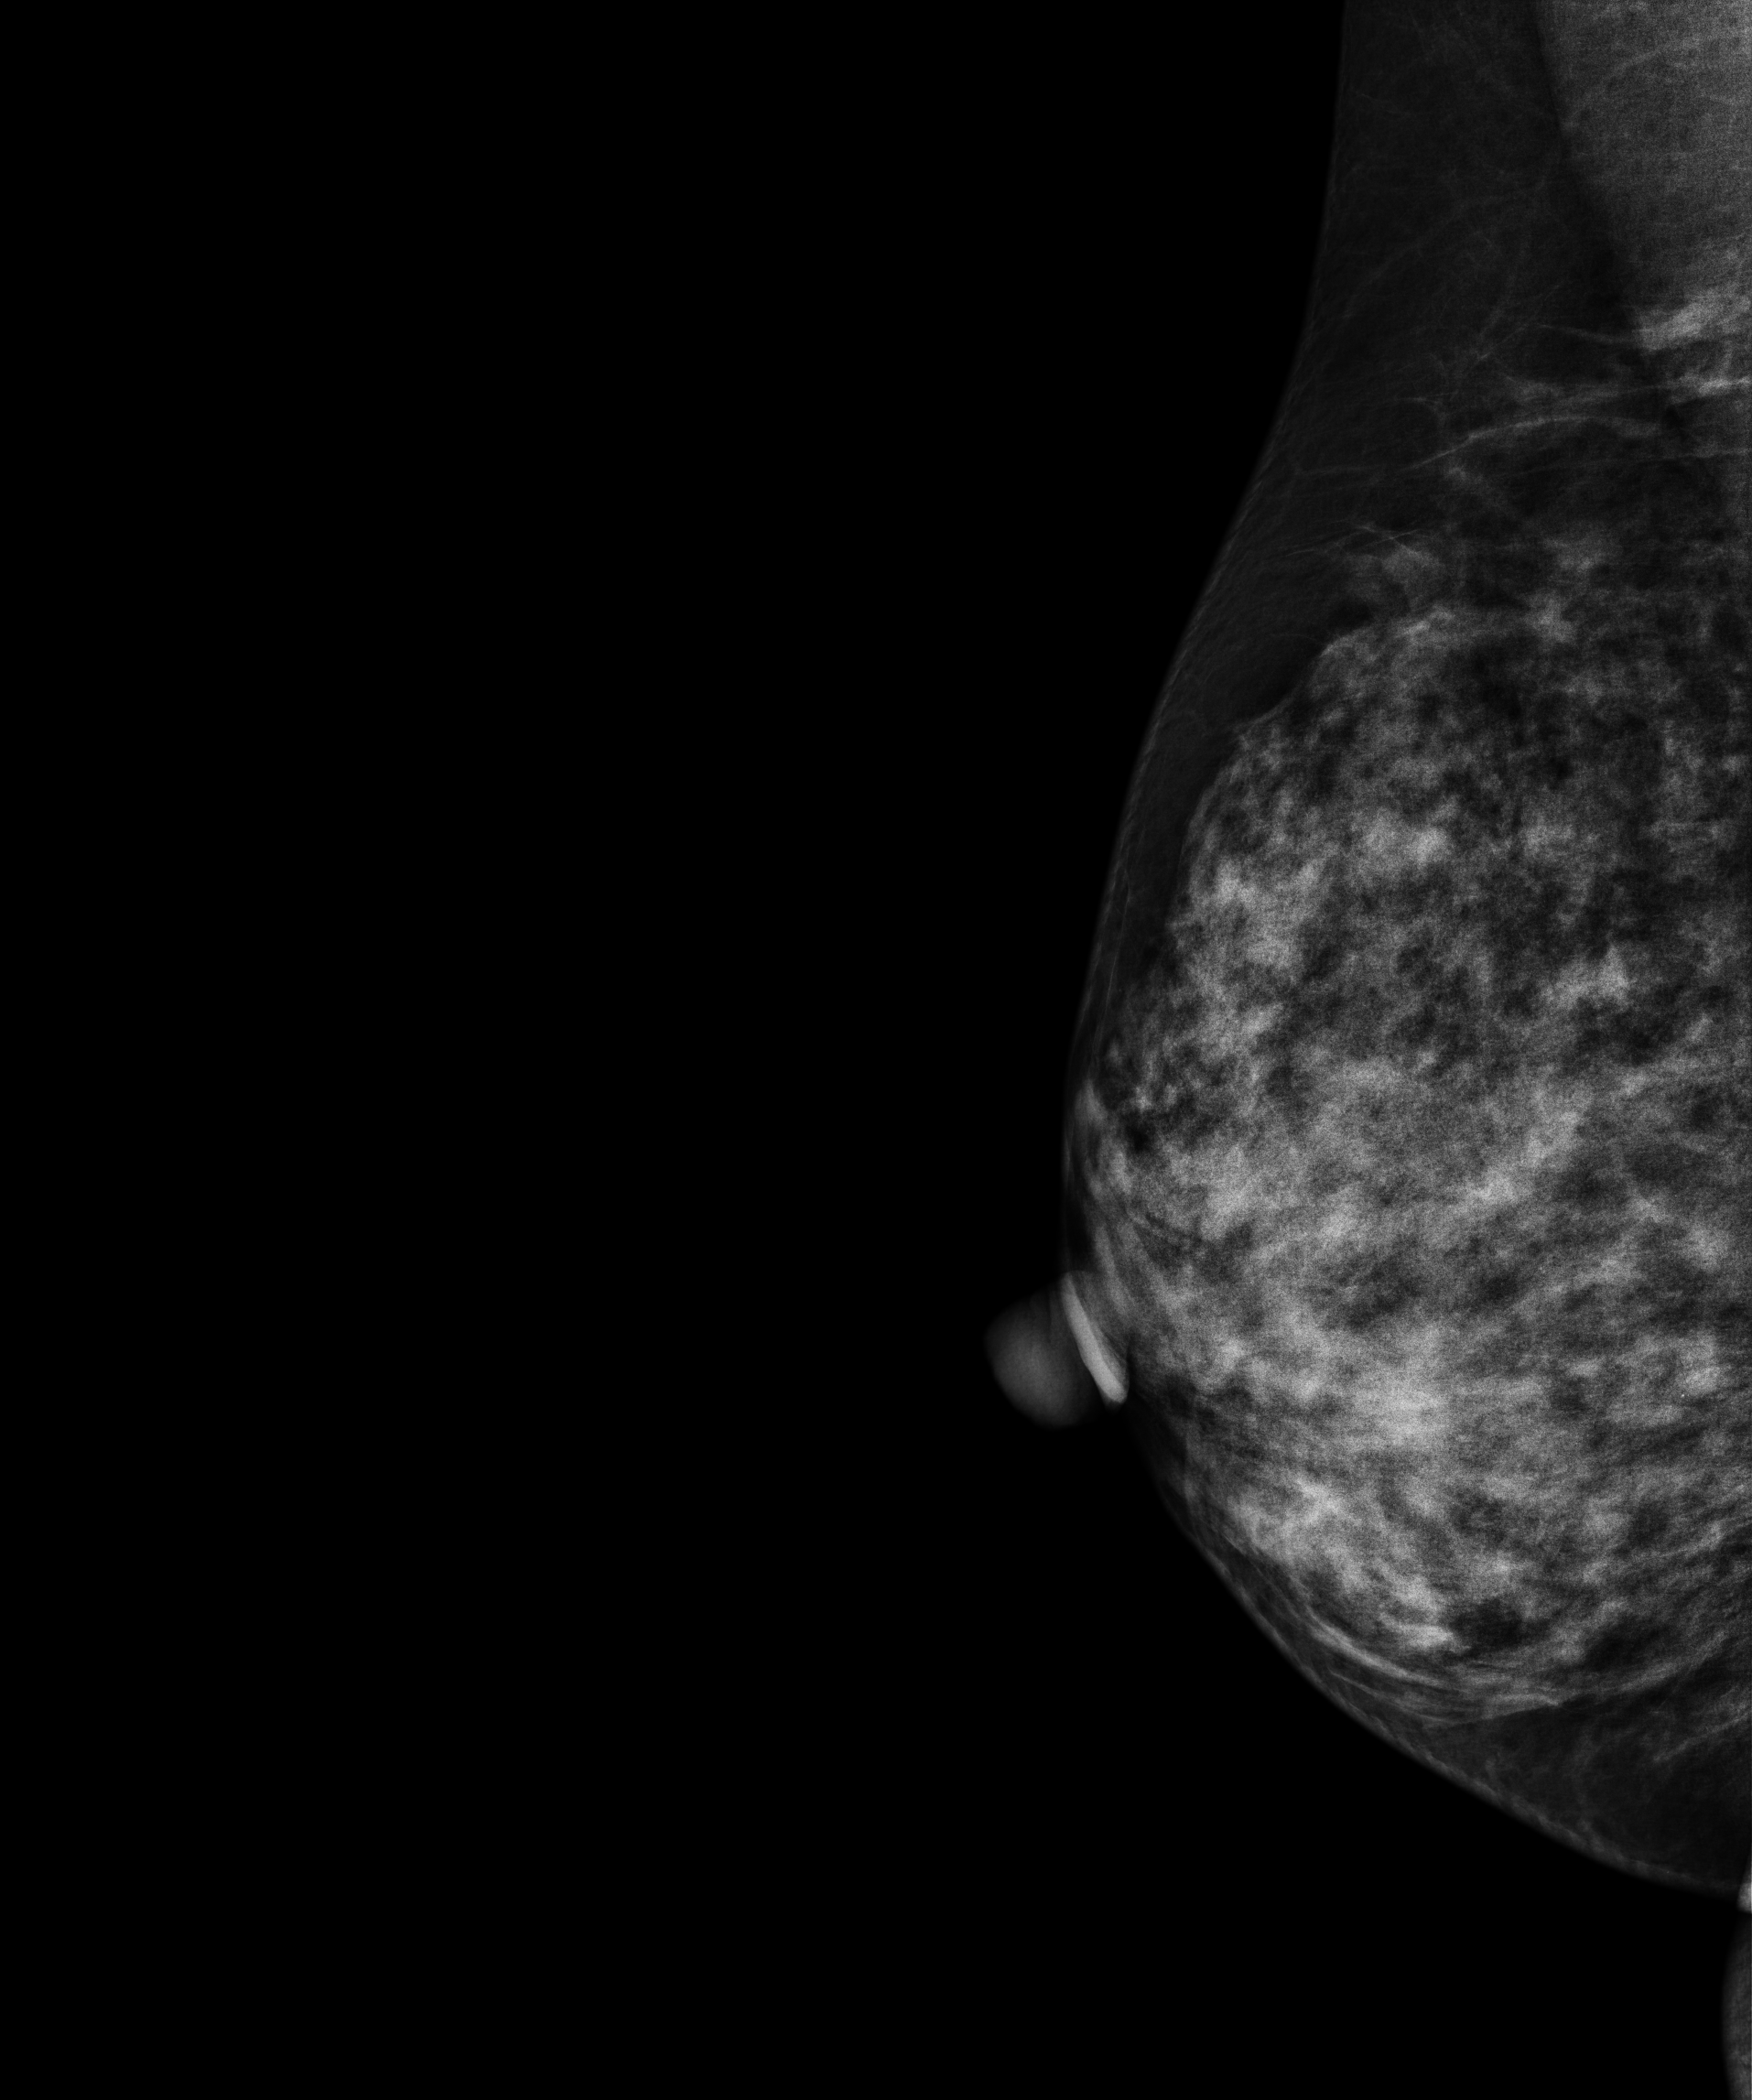
Mammogram, right breast, medio-lateral oblique view. 47 y/o patient.
Contralateral breast — no documented abnormality on this side.